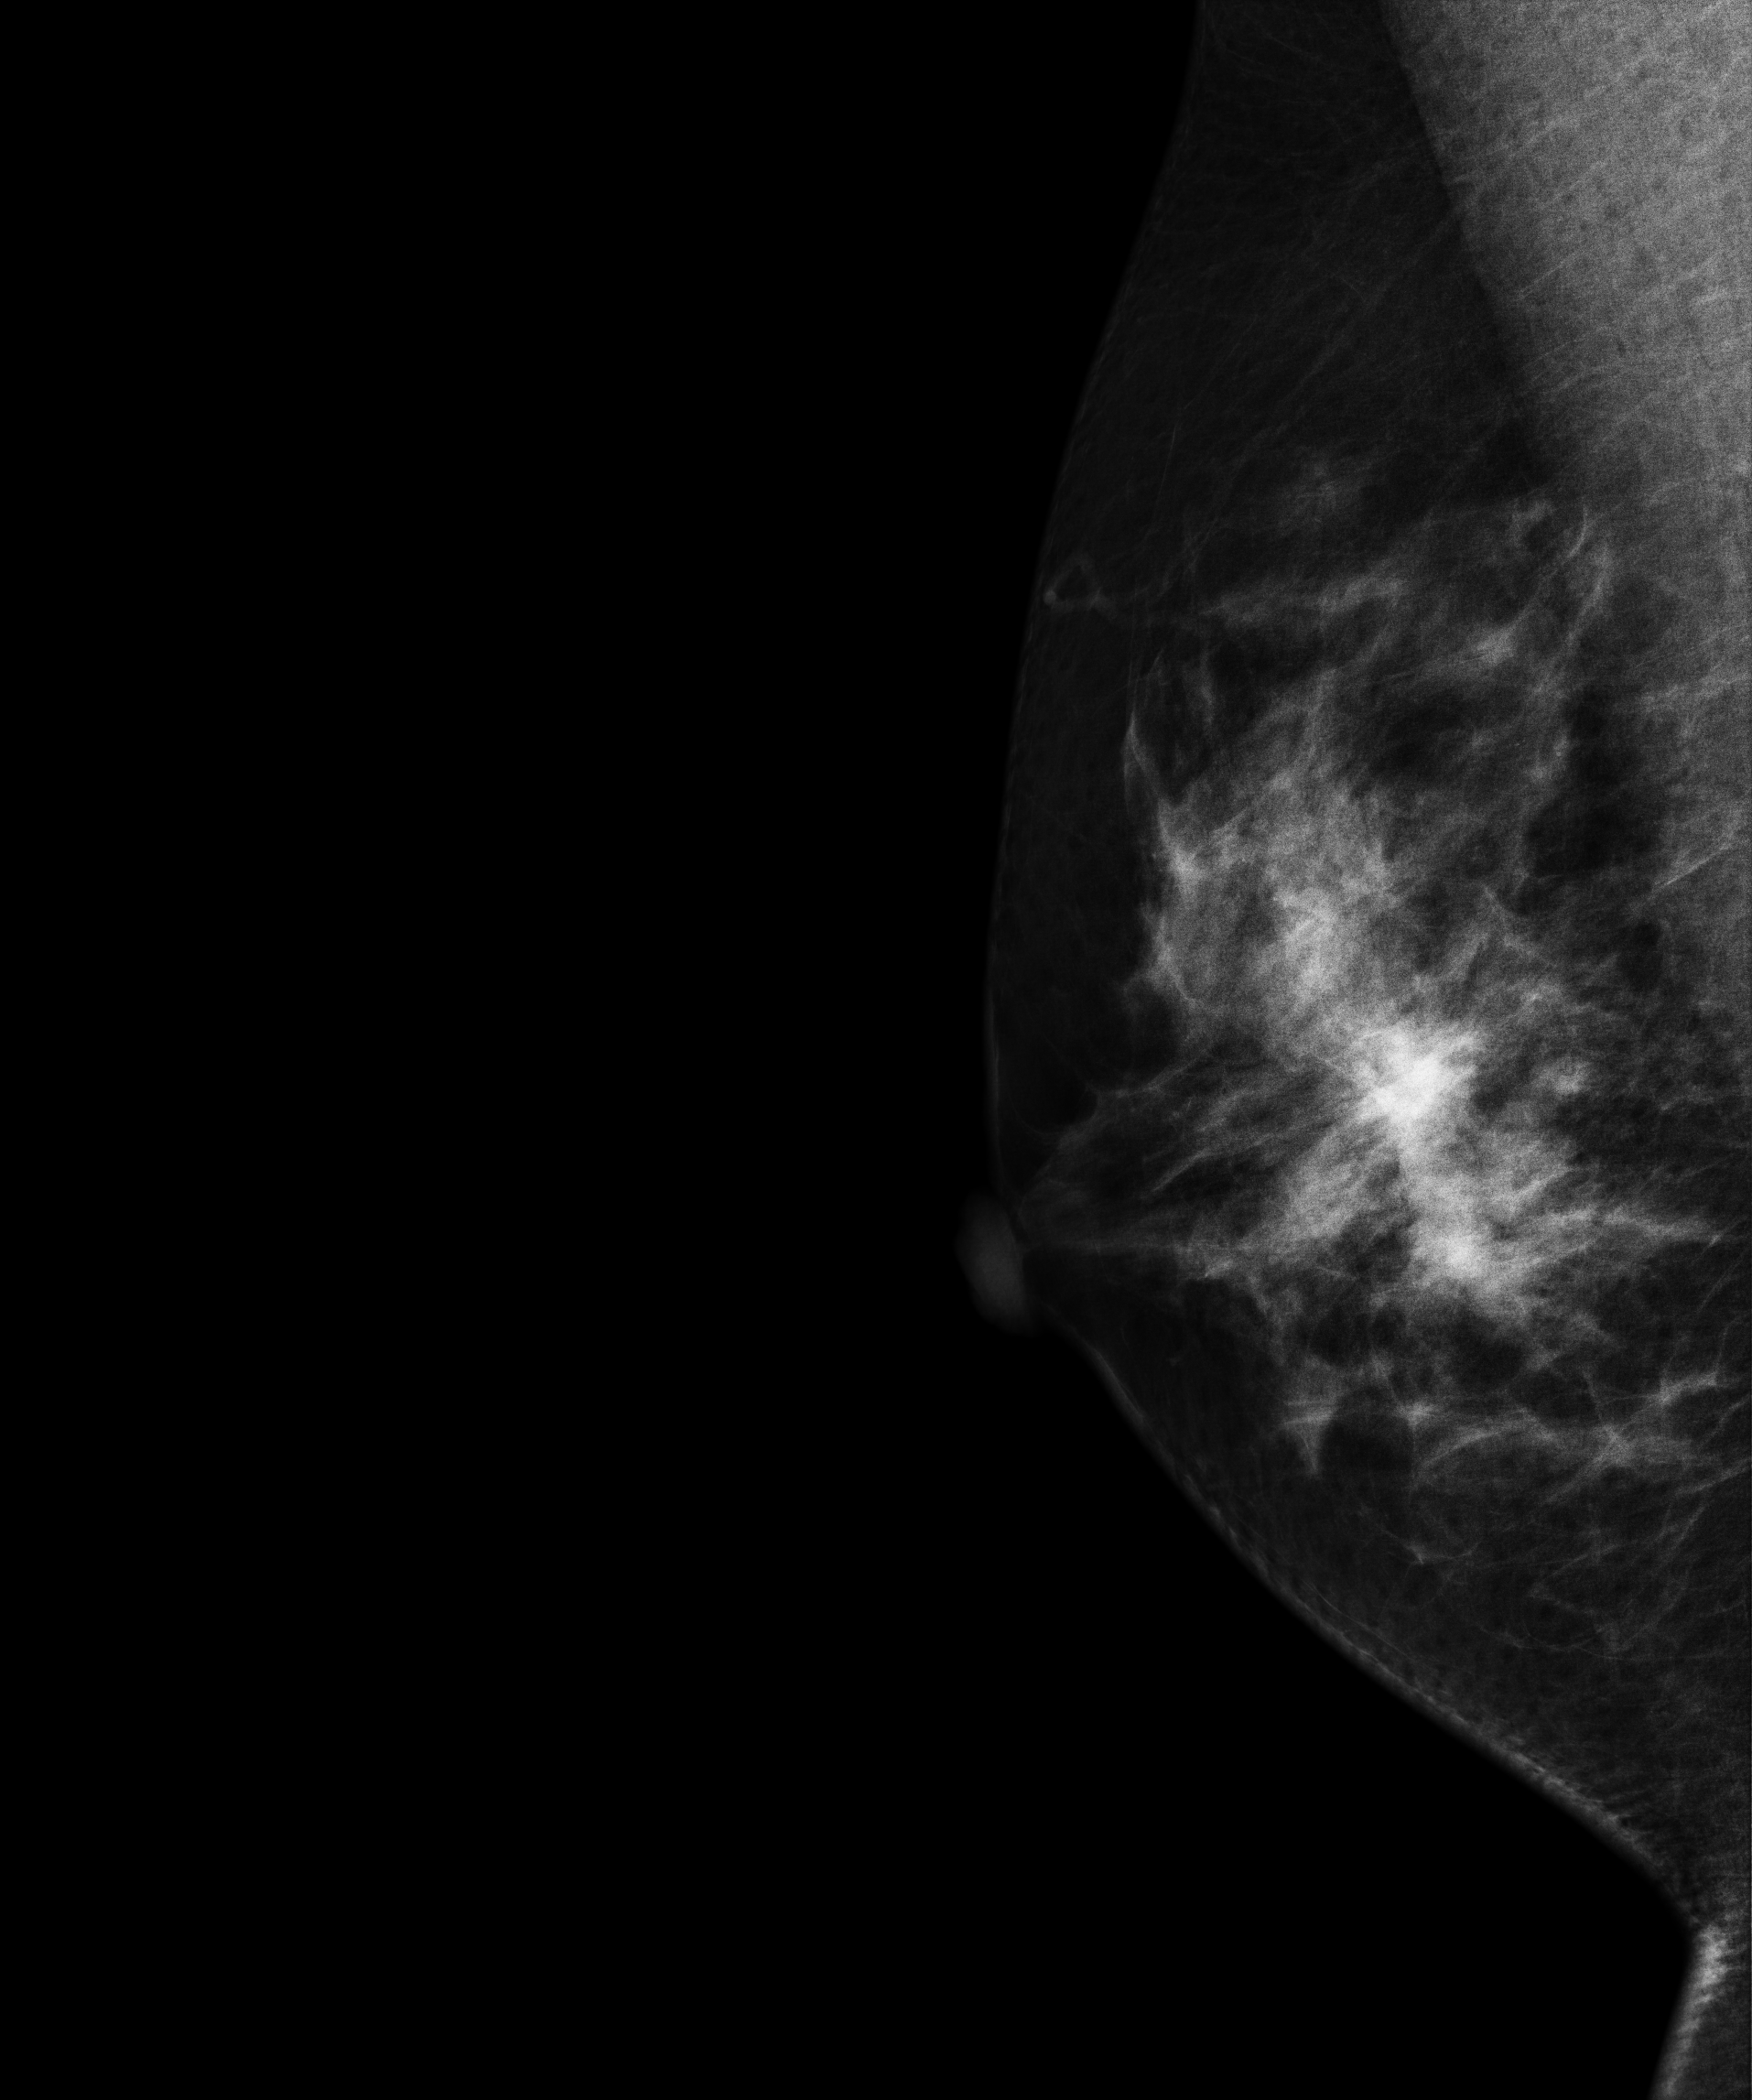
Mammogram, right breast, medio-lateral oblique view. Patient age 45.
This breast has a mass, biopsy-confirmed malignant.